Right-breast mammogram, cranio-caudal. 56 y/o patient.
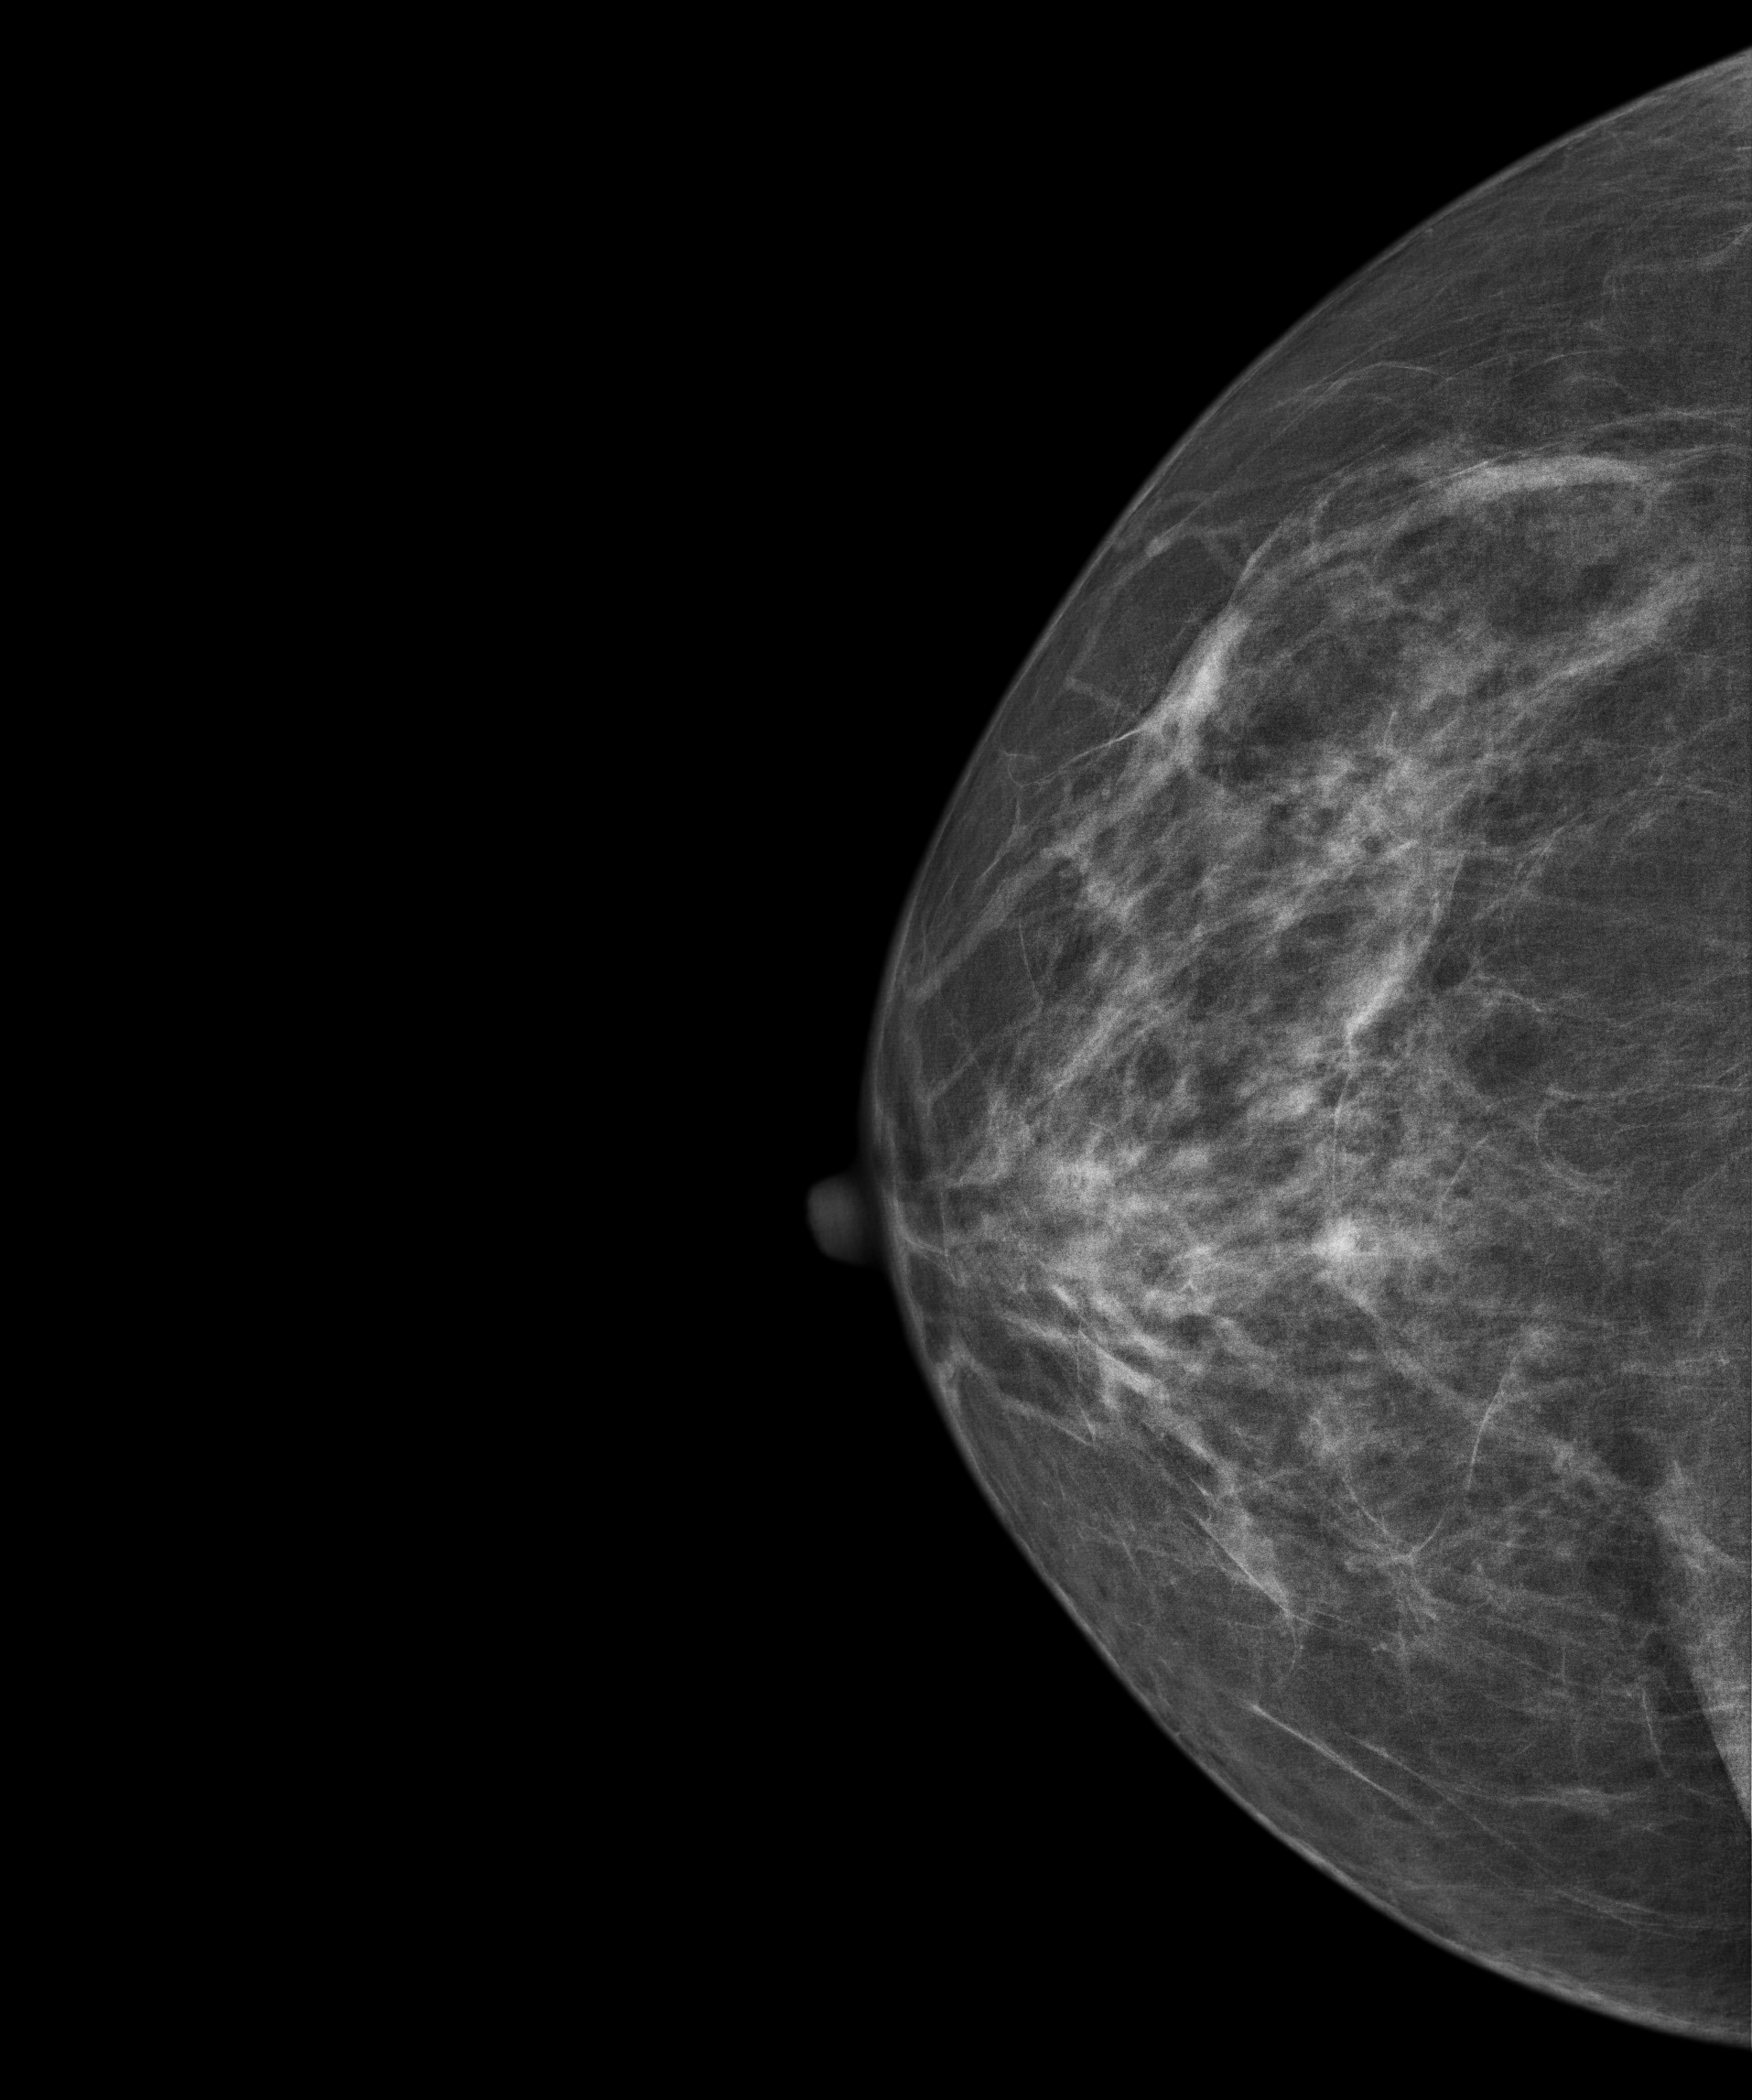
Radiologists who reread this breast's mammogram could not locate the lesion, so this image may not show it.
This breast has a mass, histologically confirmed benign.